Digital mammography. Right breast, CC projection. 59-year-old patient.
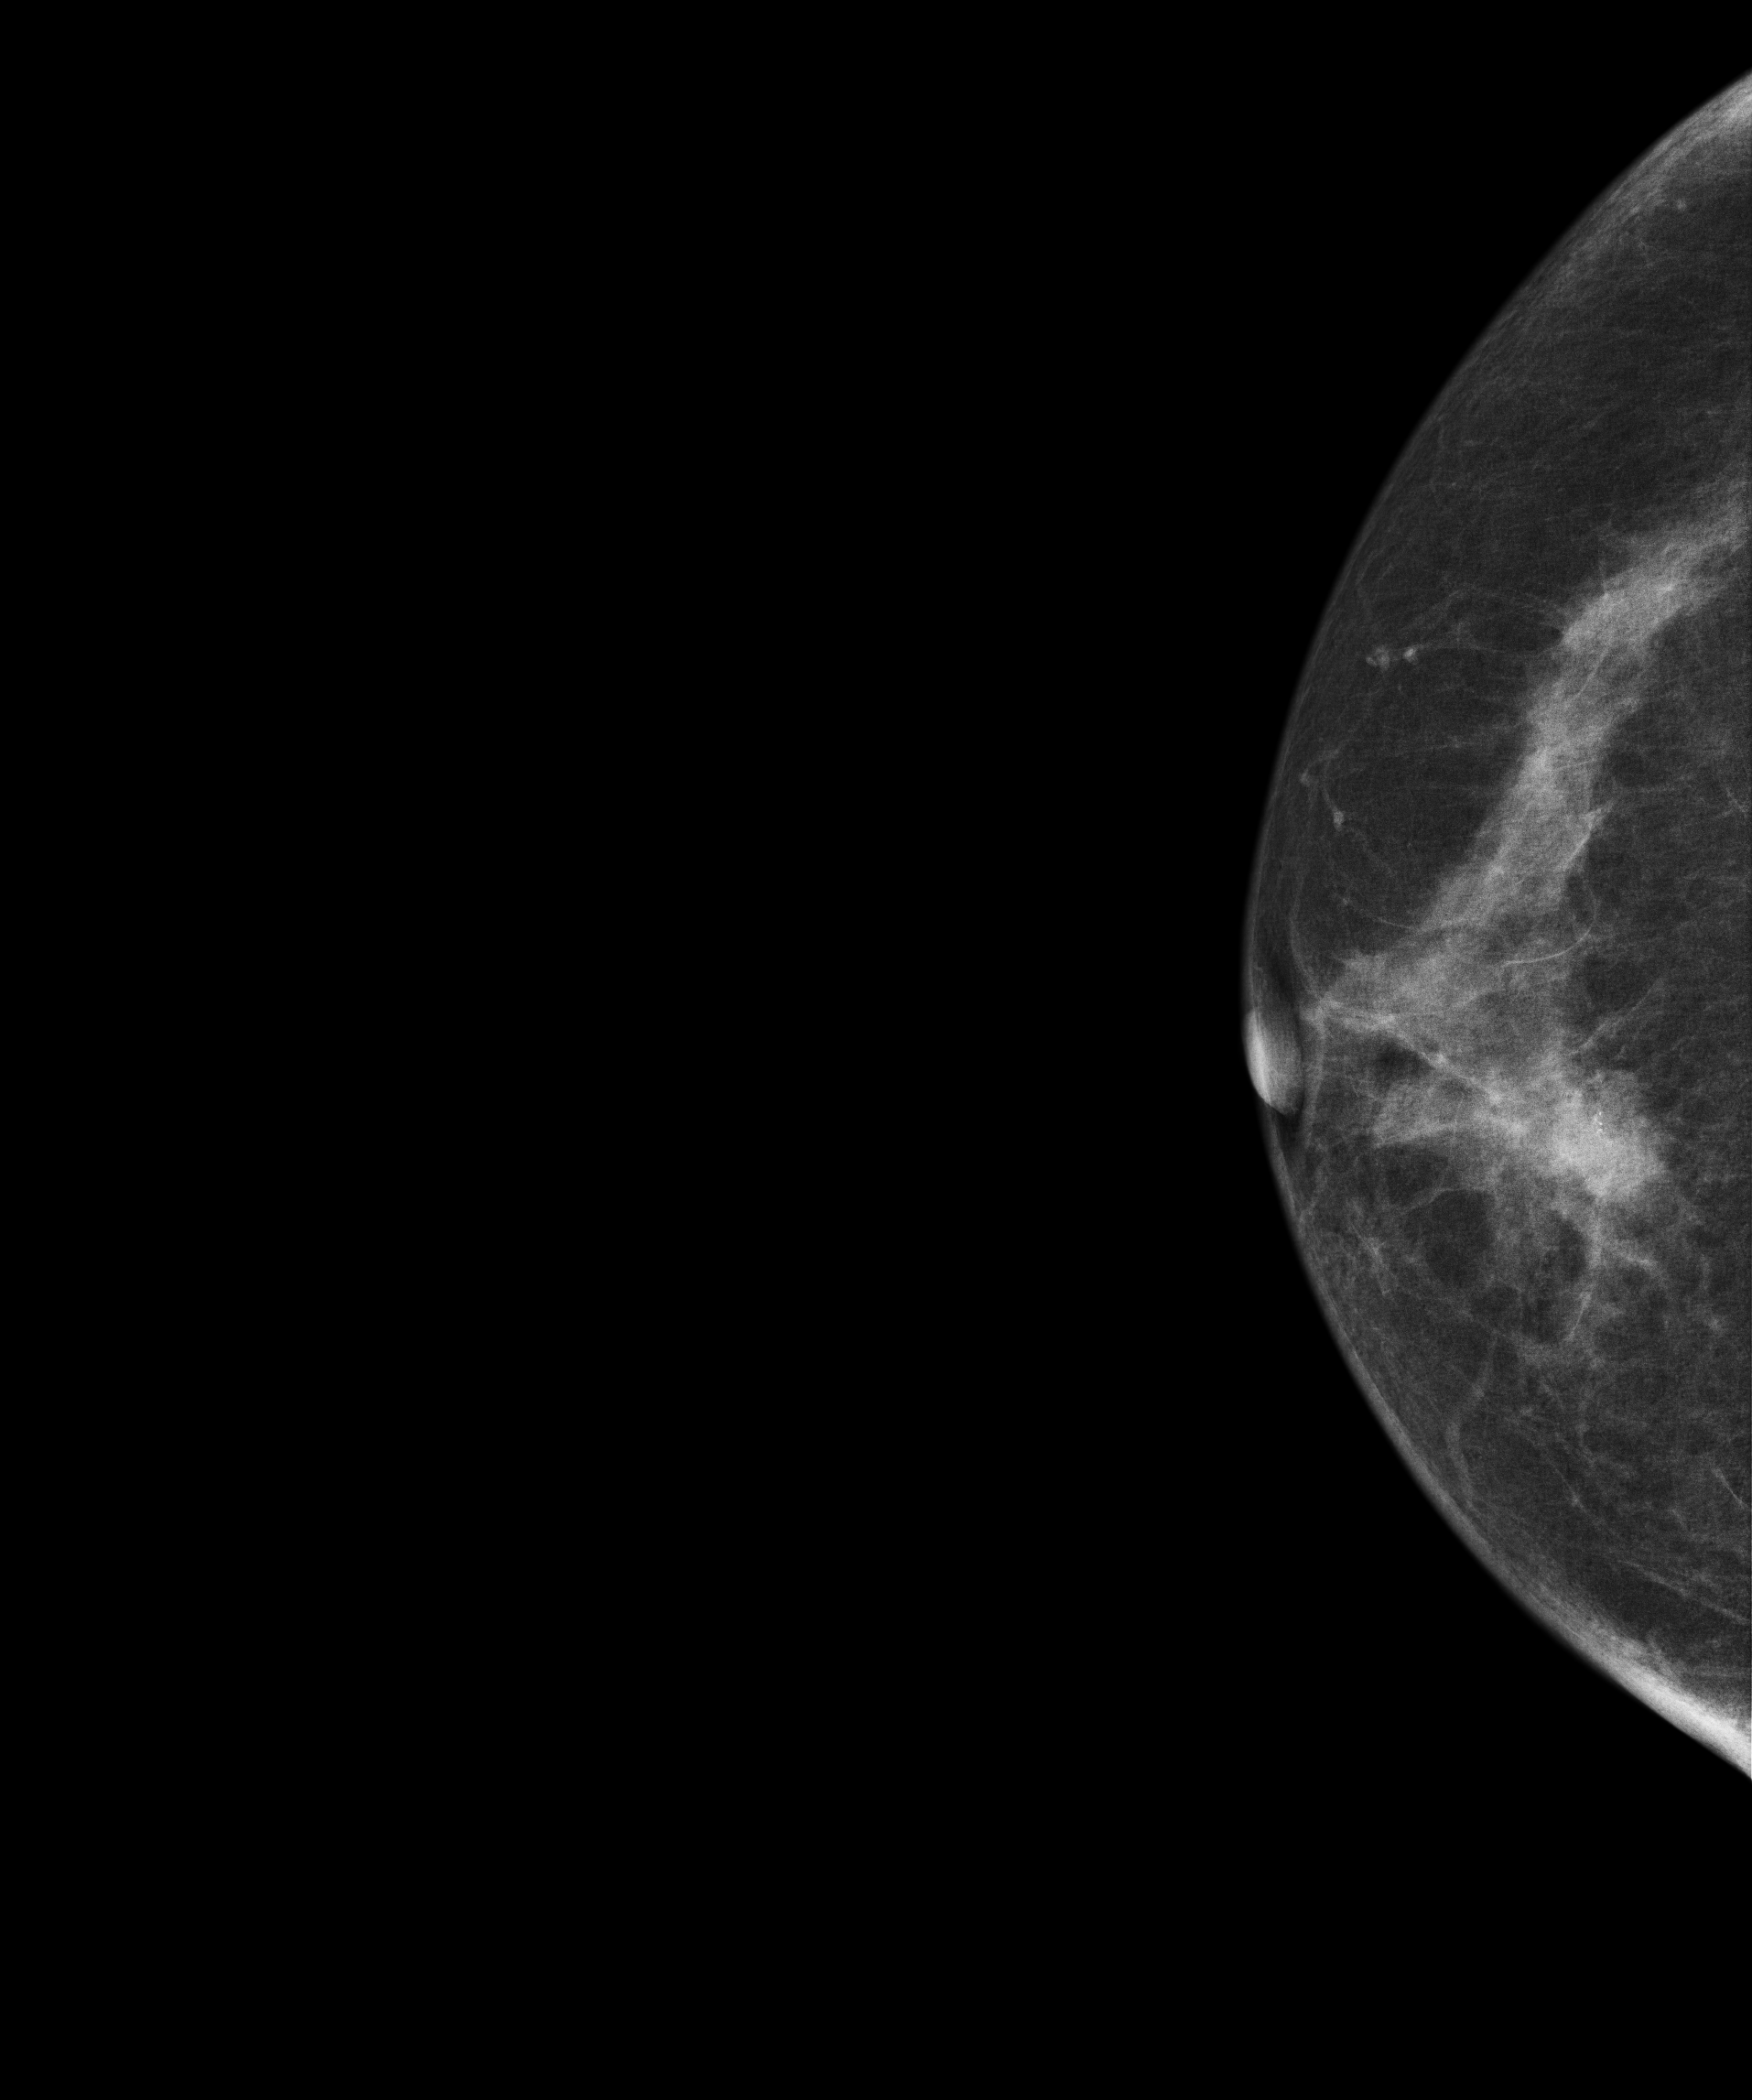
This breast has a mass and calcifications, pathology-confirmed malignant.